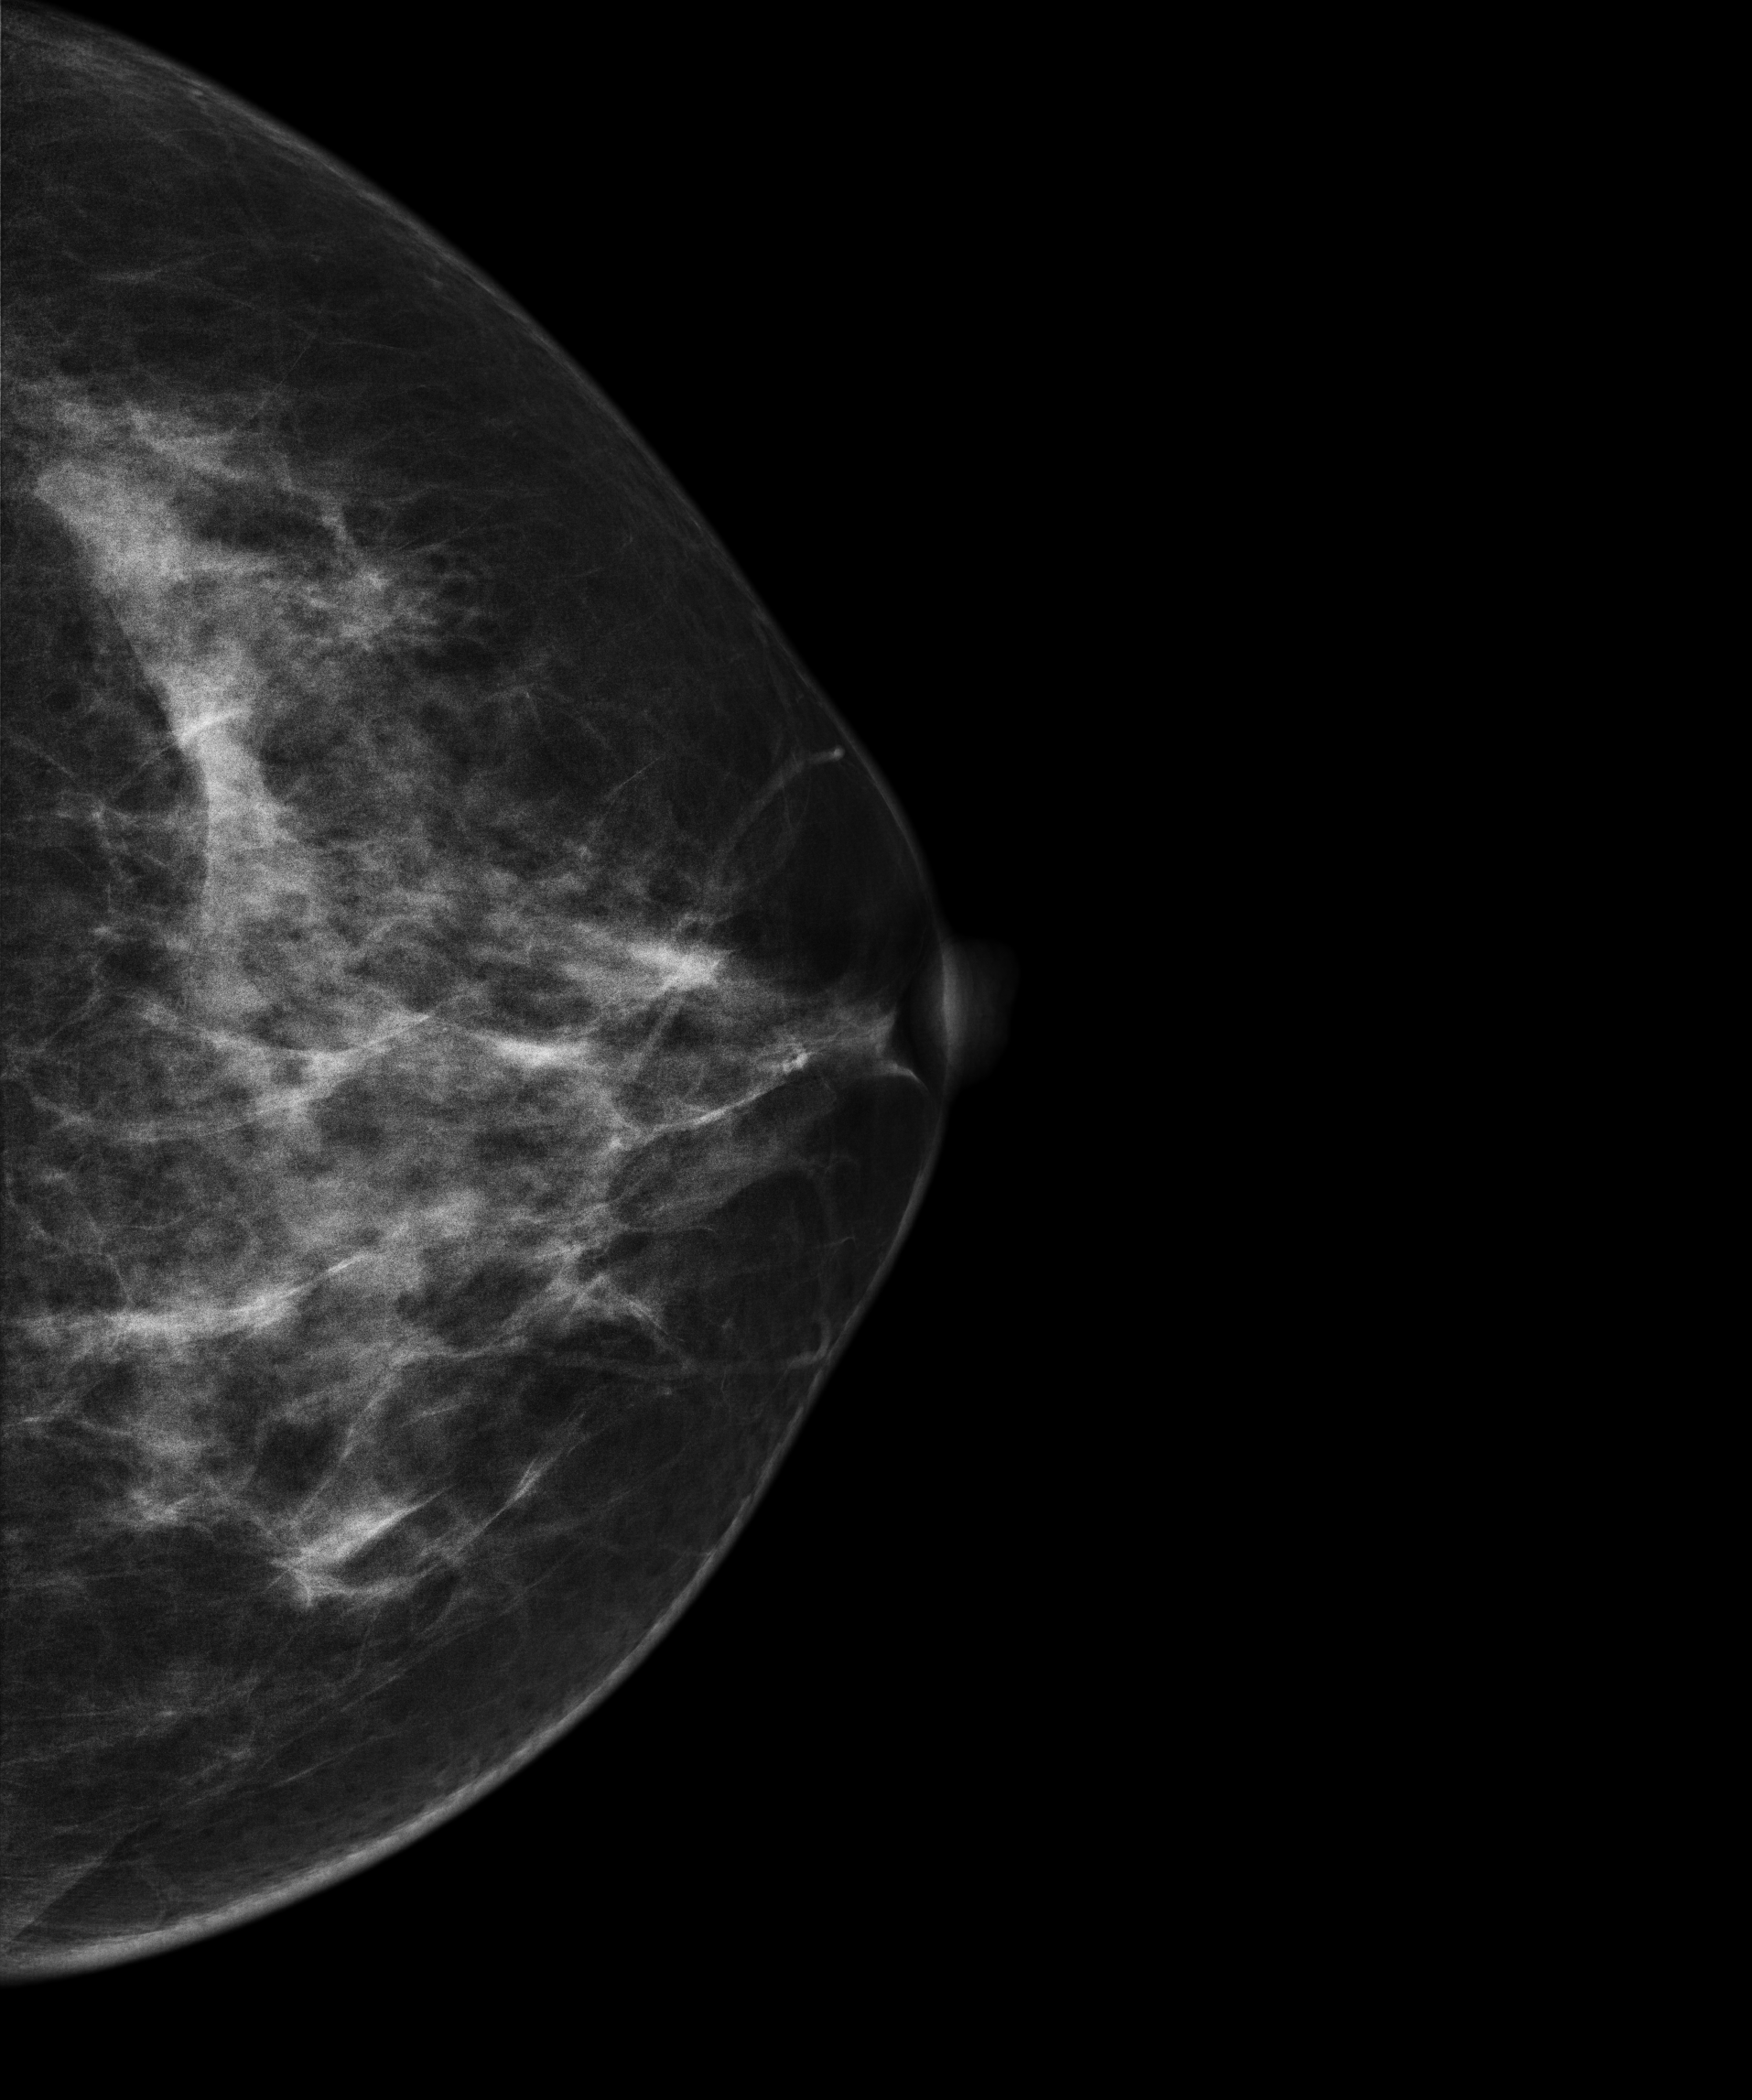
Digital mammography. Left breast, cranio-caudal projection. 49-year-old patient.
Contralateral breast — no documented abnormality on this side.